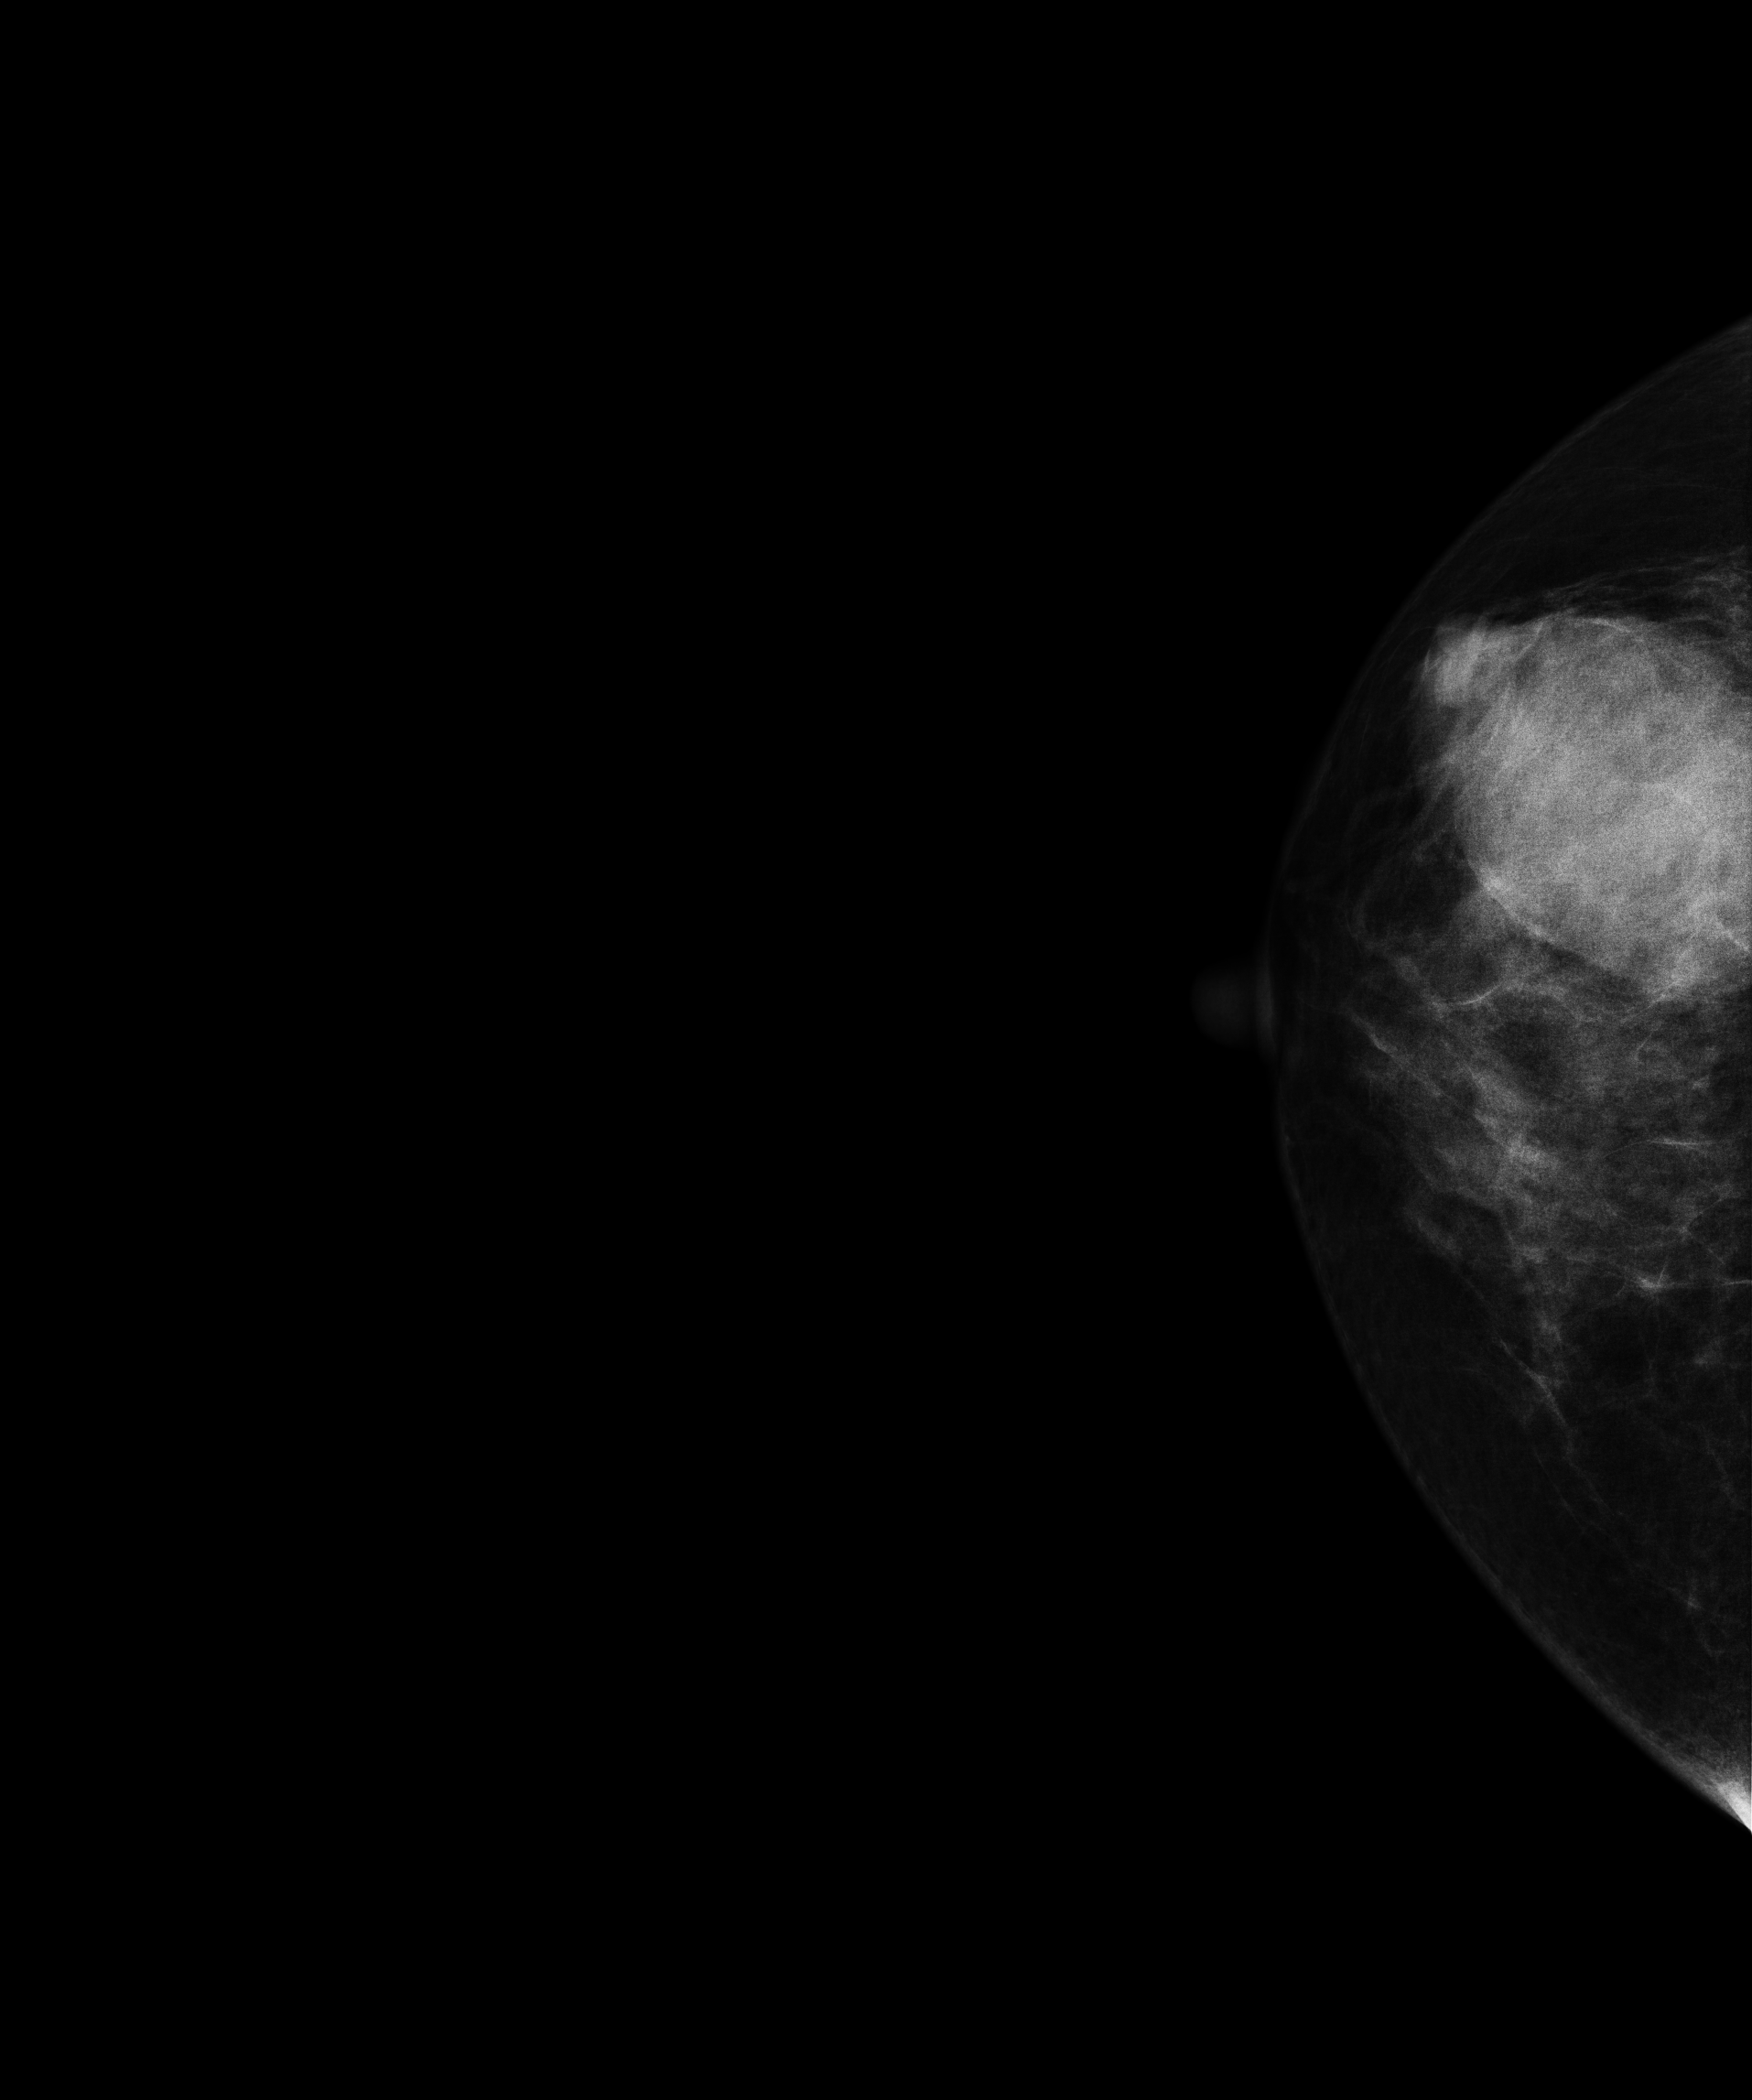
Mammogram — right CC. 46-year-old patient.
This breast has a mass, biopsy-proven malignant.